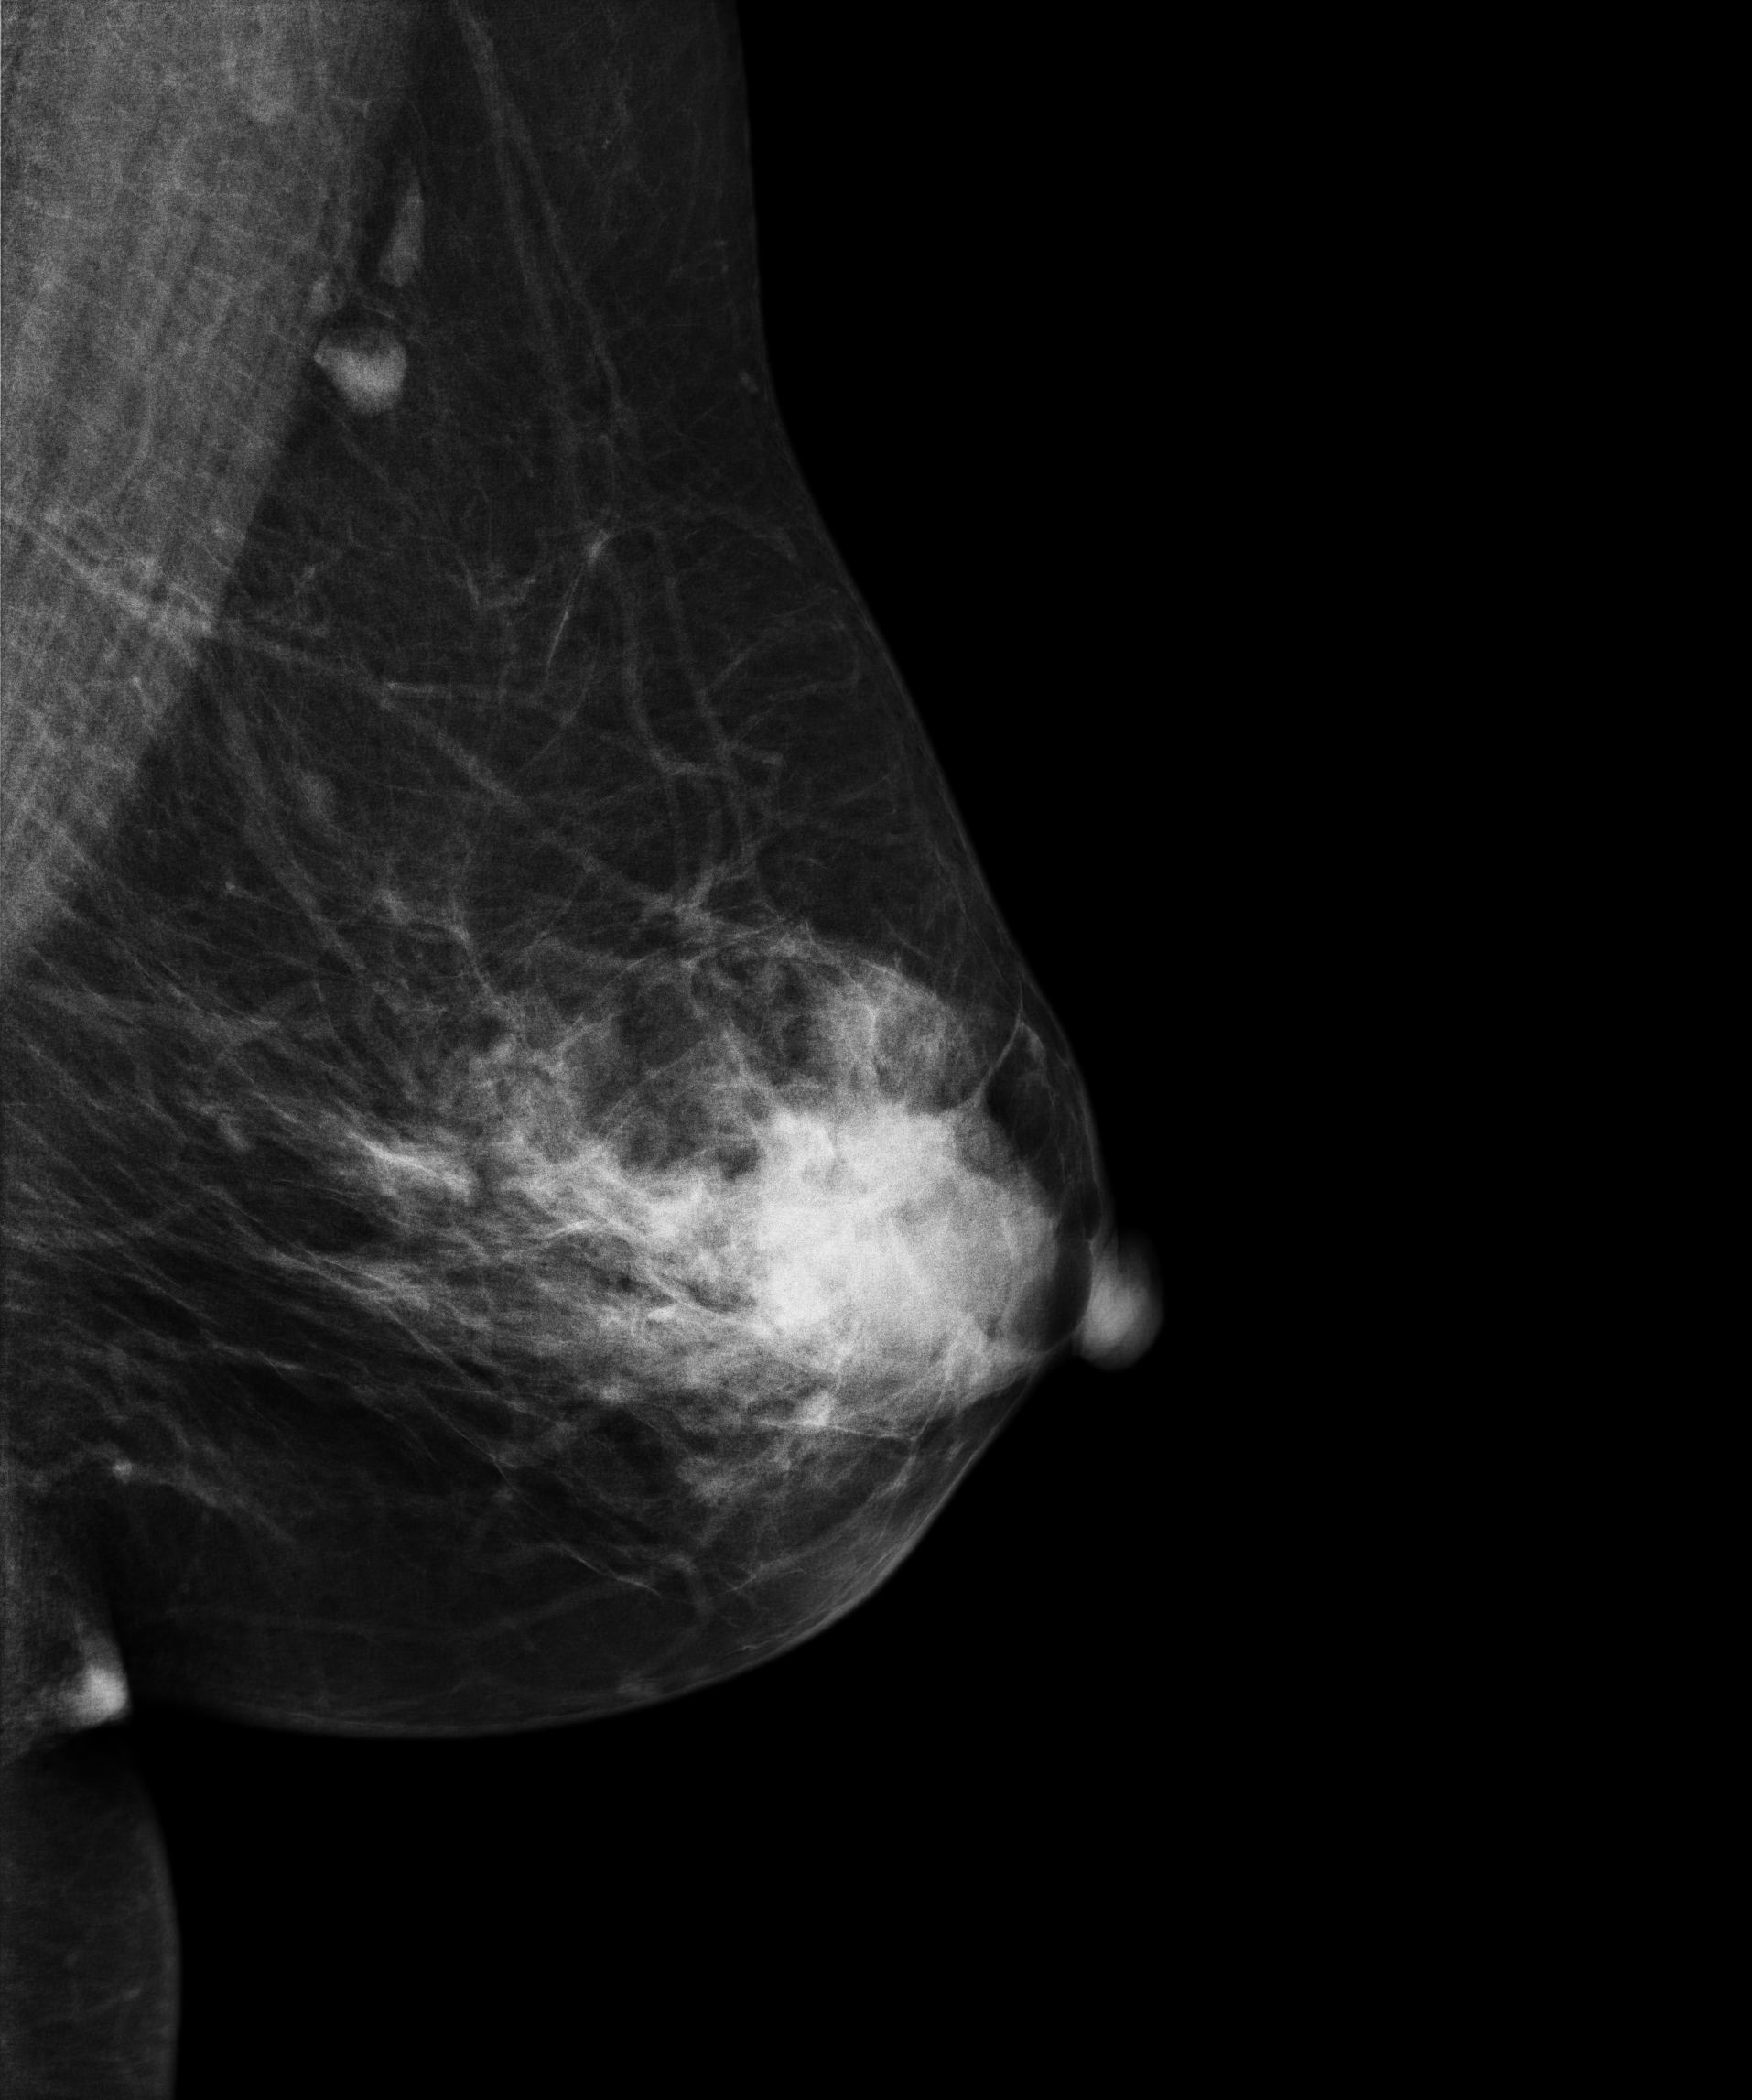
Mammogram, left breast, MLO view. Patient age 67.
This breast has a mass, histologically confirmed malignant. Molecular subtype: luminal A.